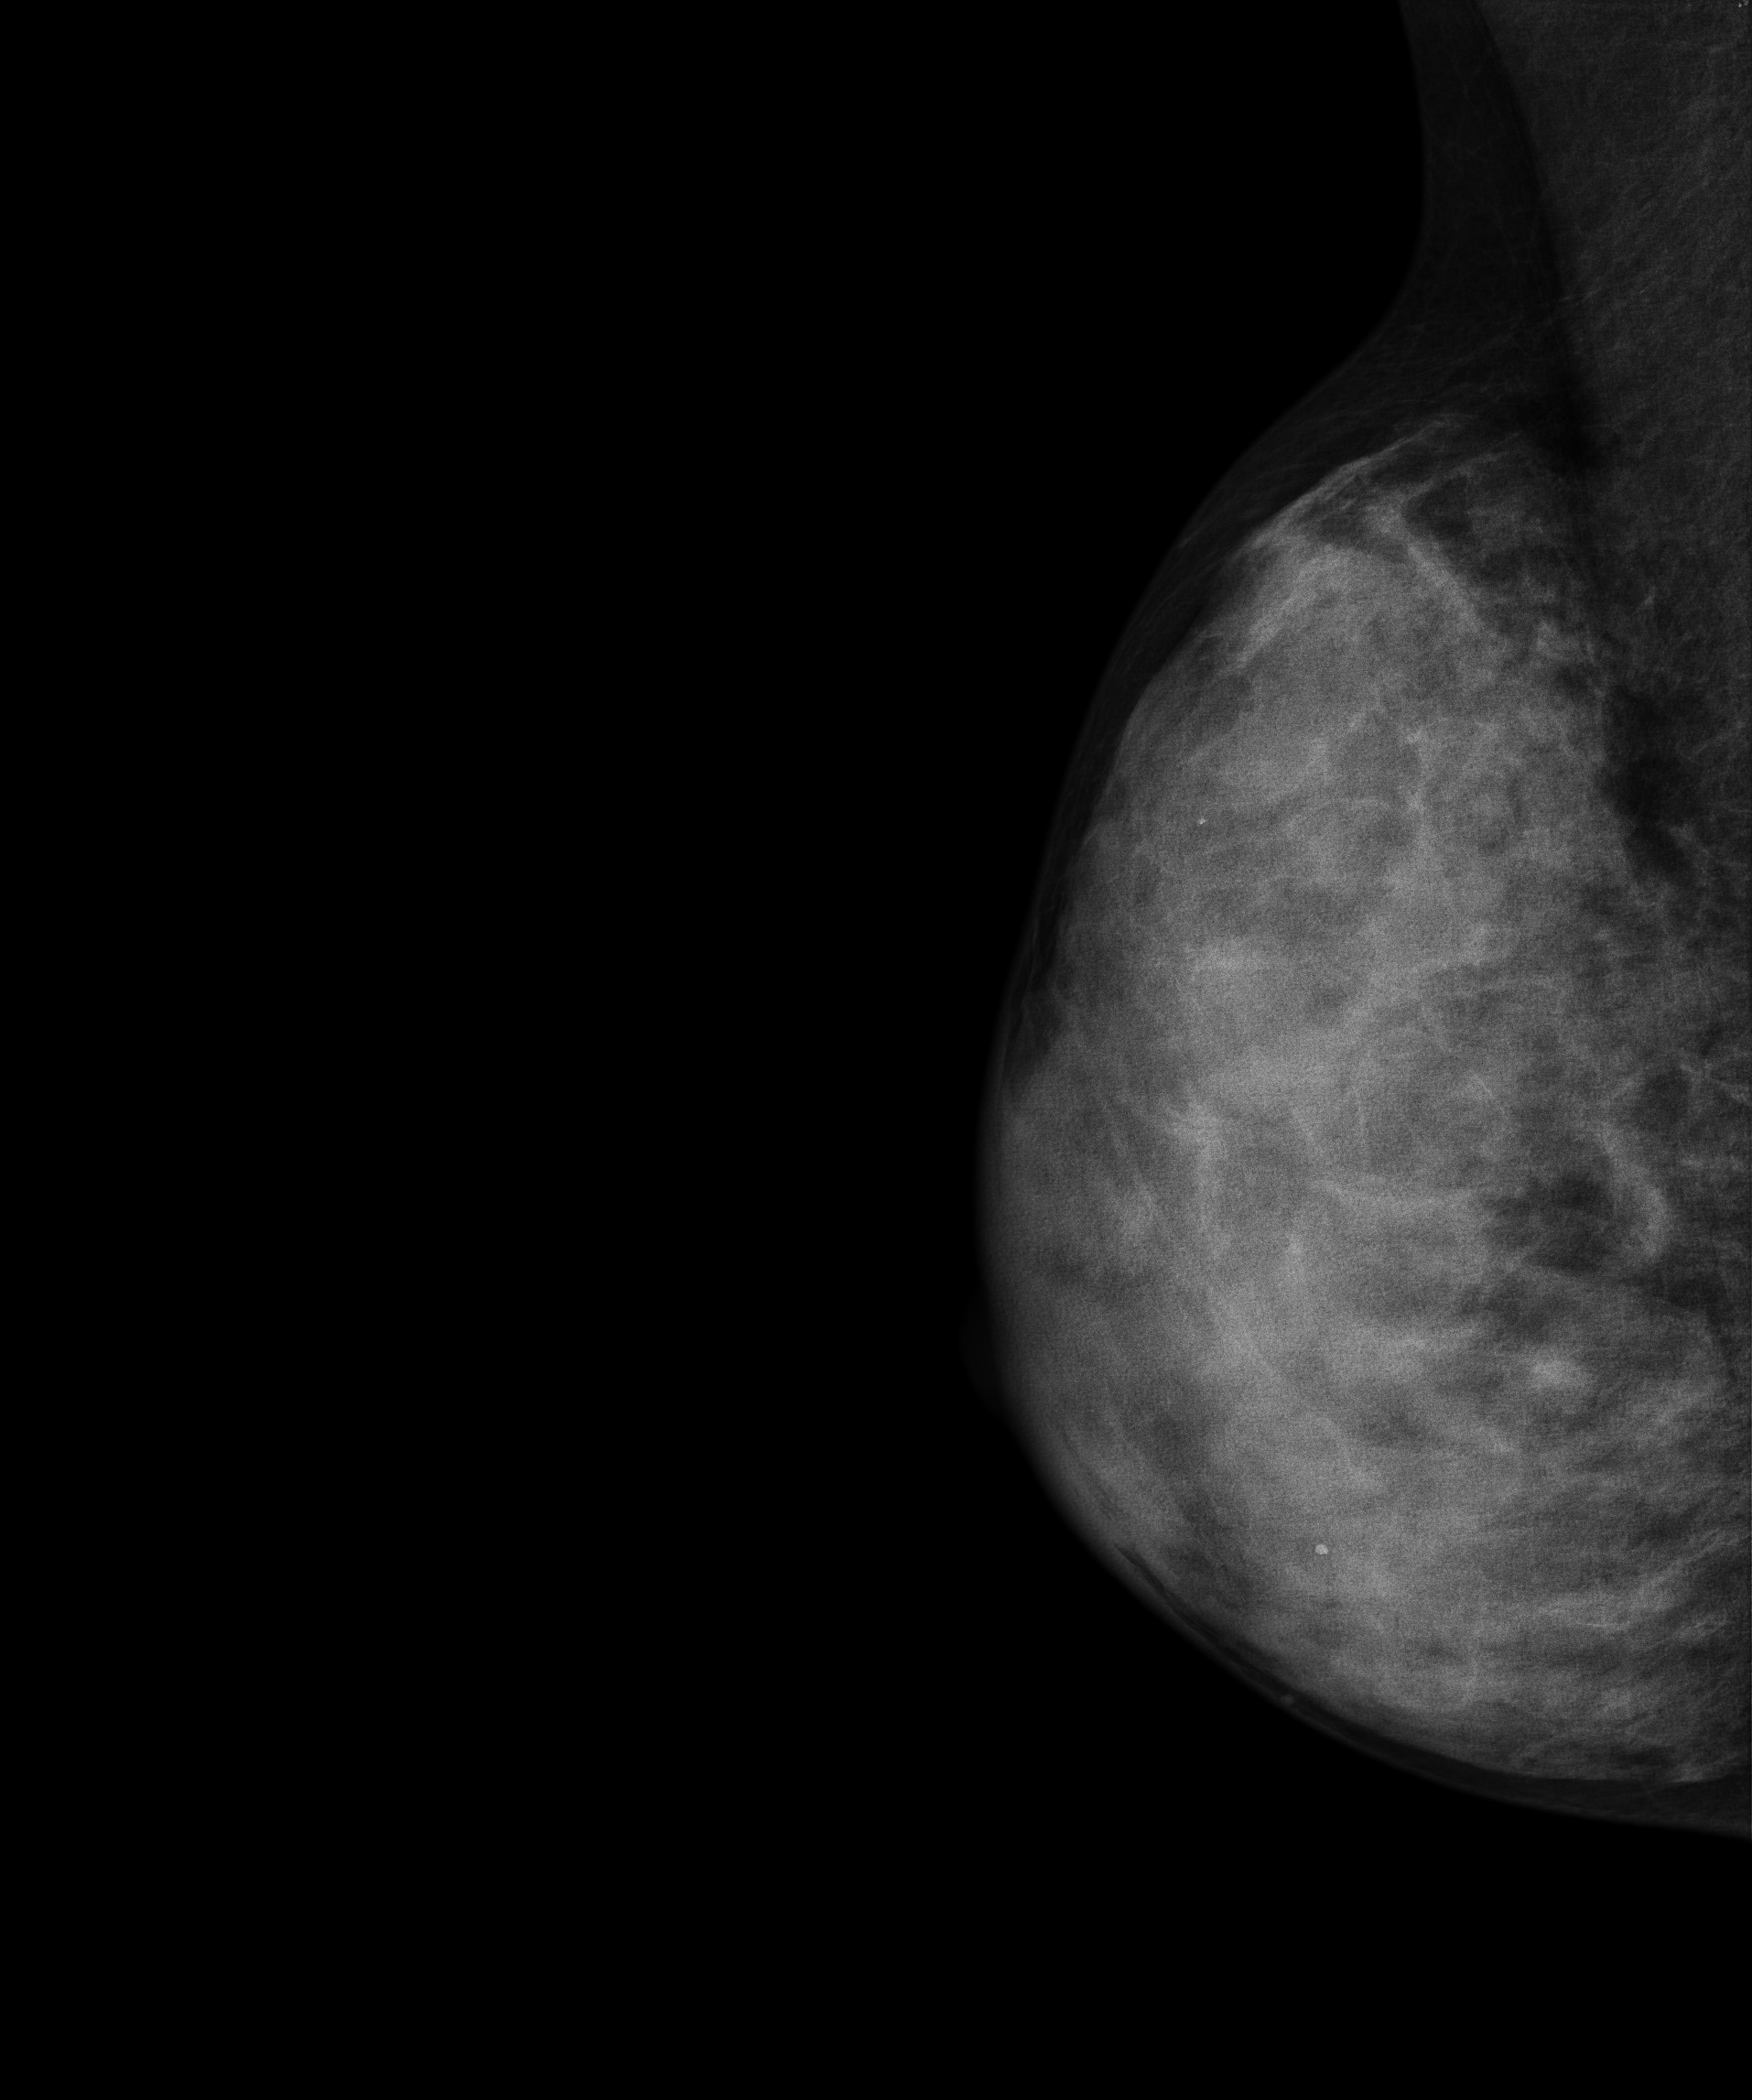
Right-breast mammogram, medio-lateral oblique. Patient age 28.
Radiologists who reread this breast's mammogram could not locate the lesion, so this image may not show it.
This breast has a mass, biopsy-confirmed benign.